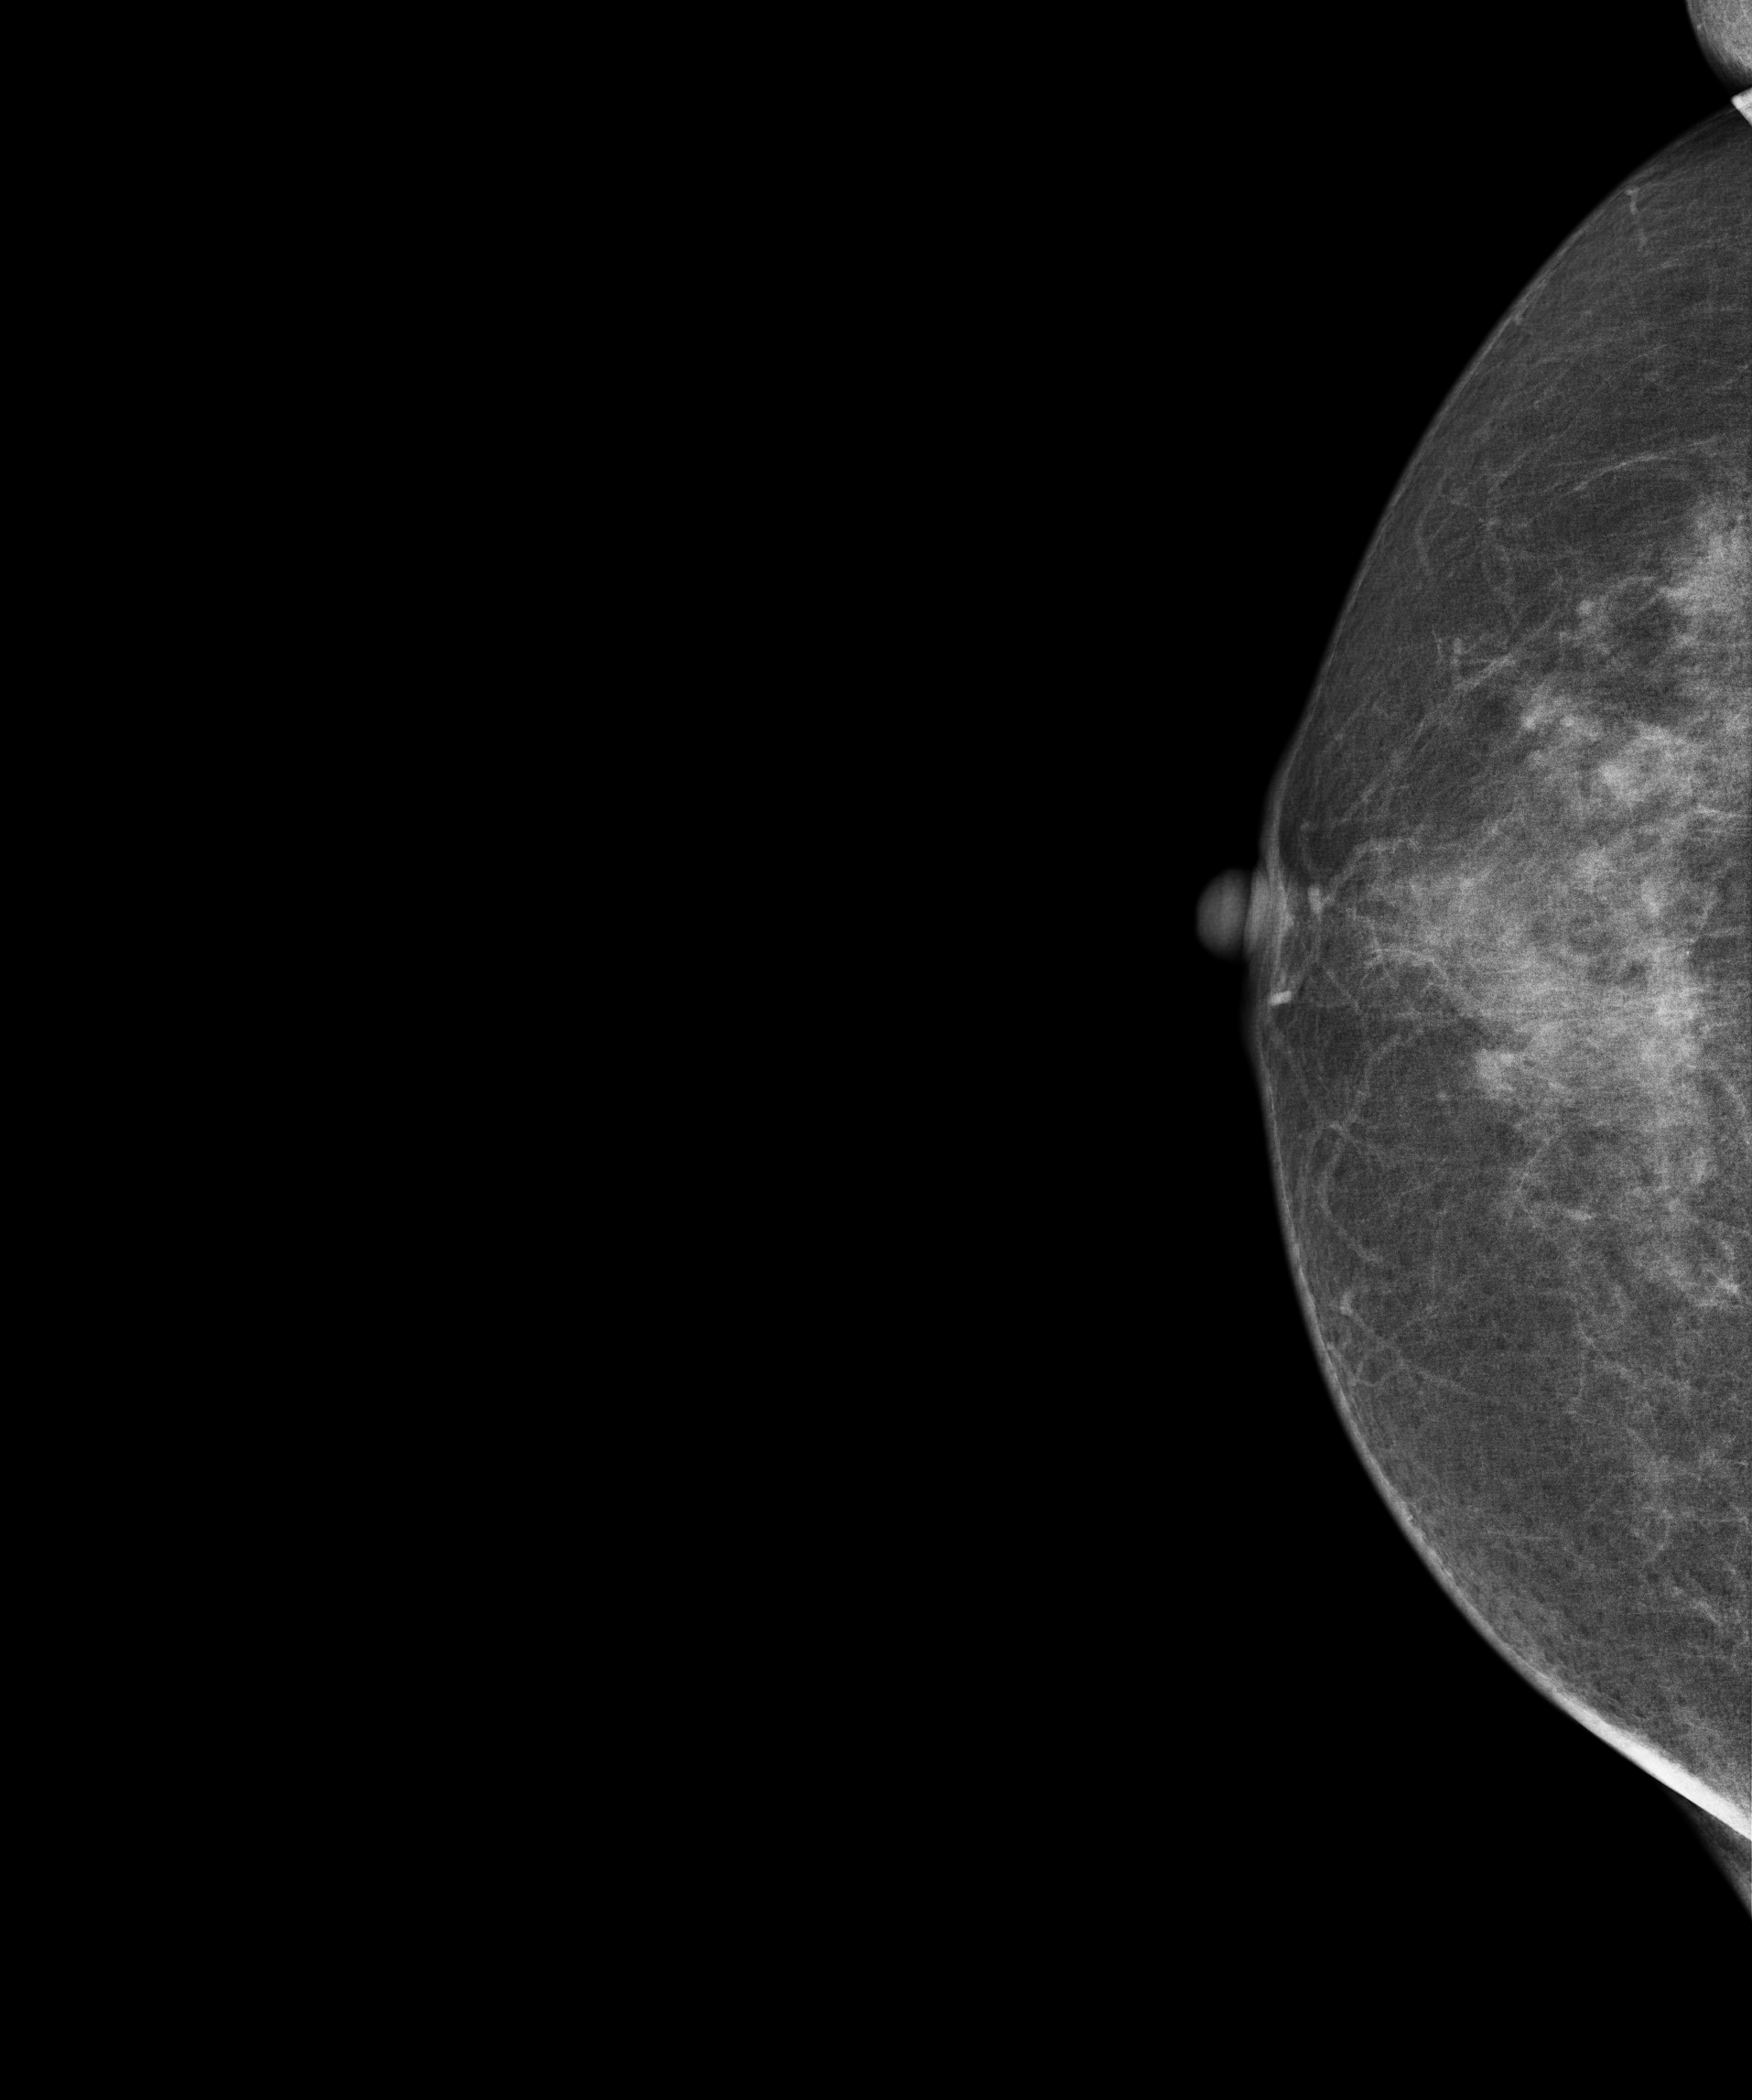
Mammogram — right cranio-caudal. Patient age 58.
Contralateral breast — no documented abnormality on this side.